Medio-lateral oblique mammogram of the left breast. 31-year-old patient.
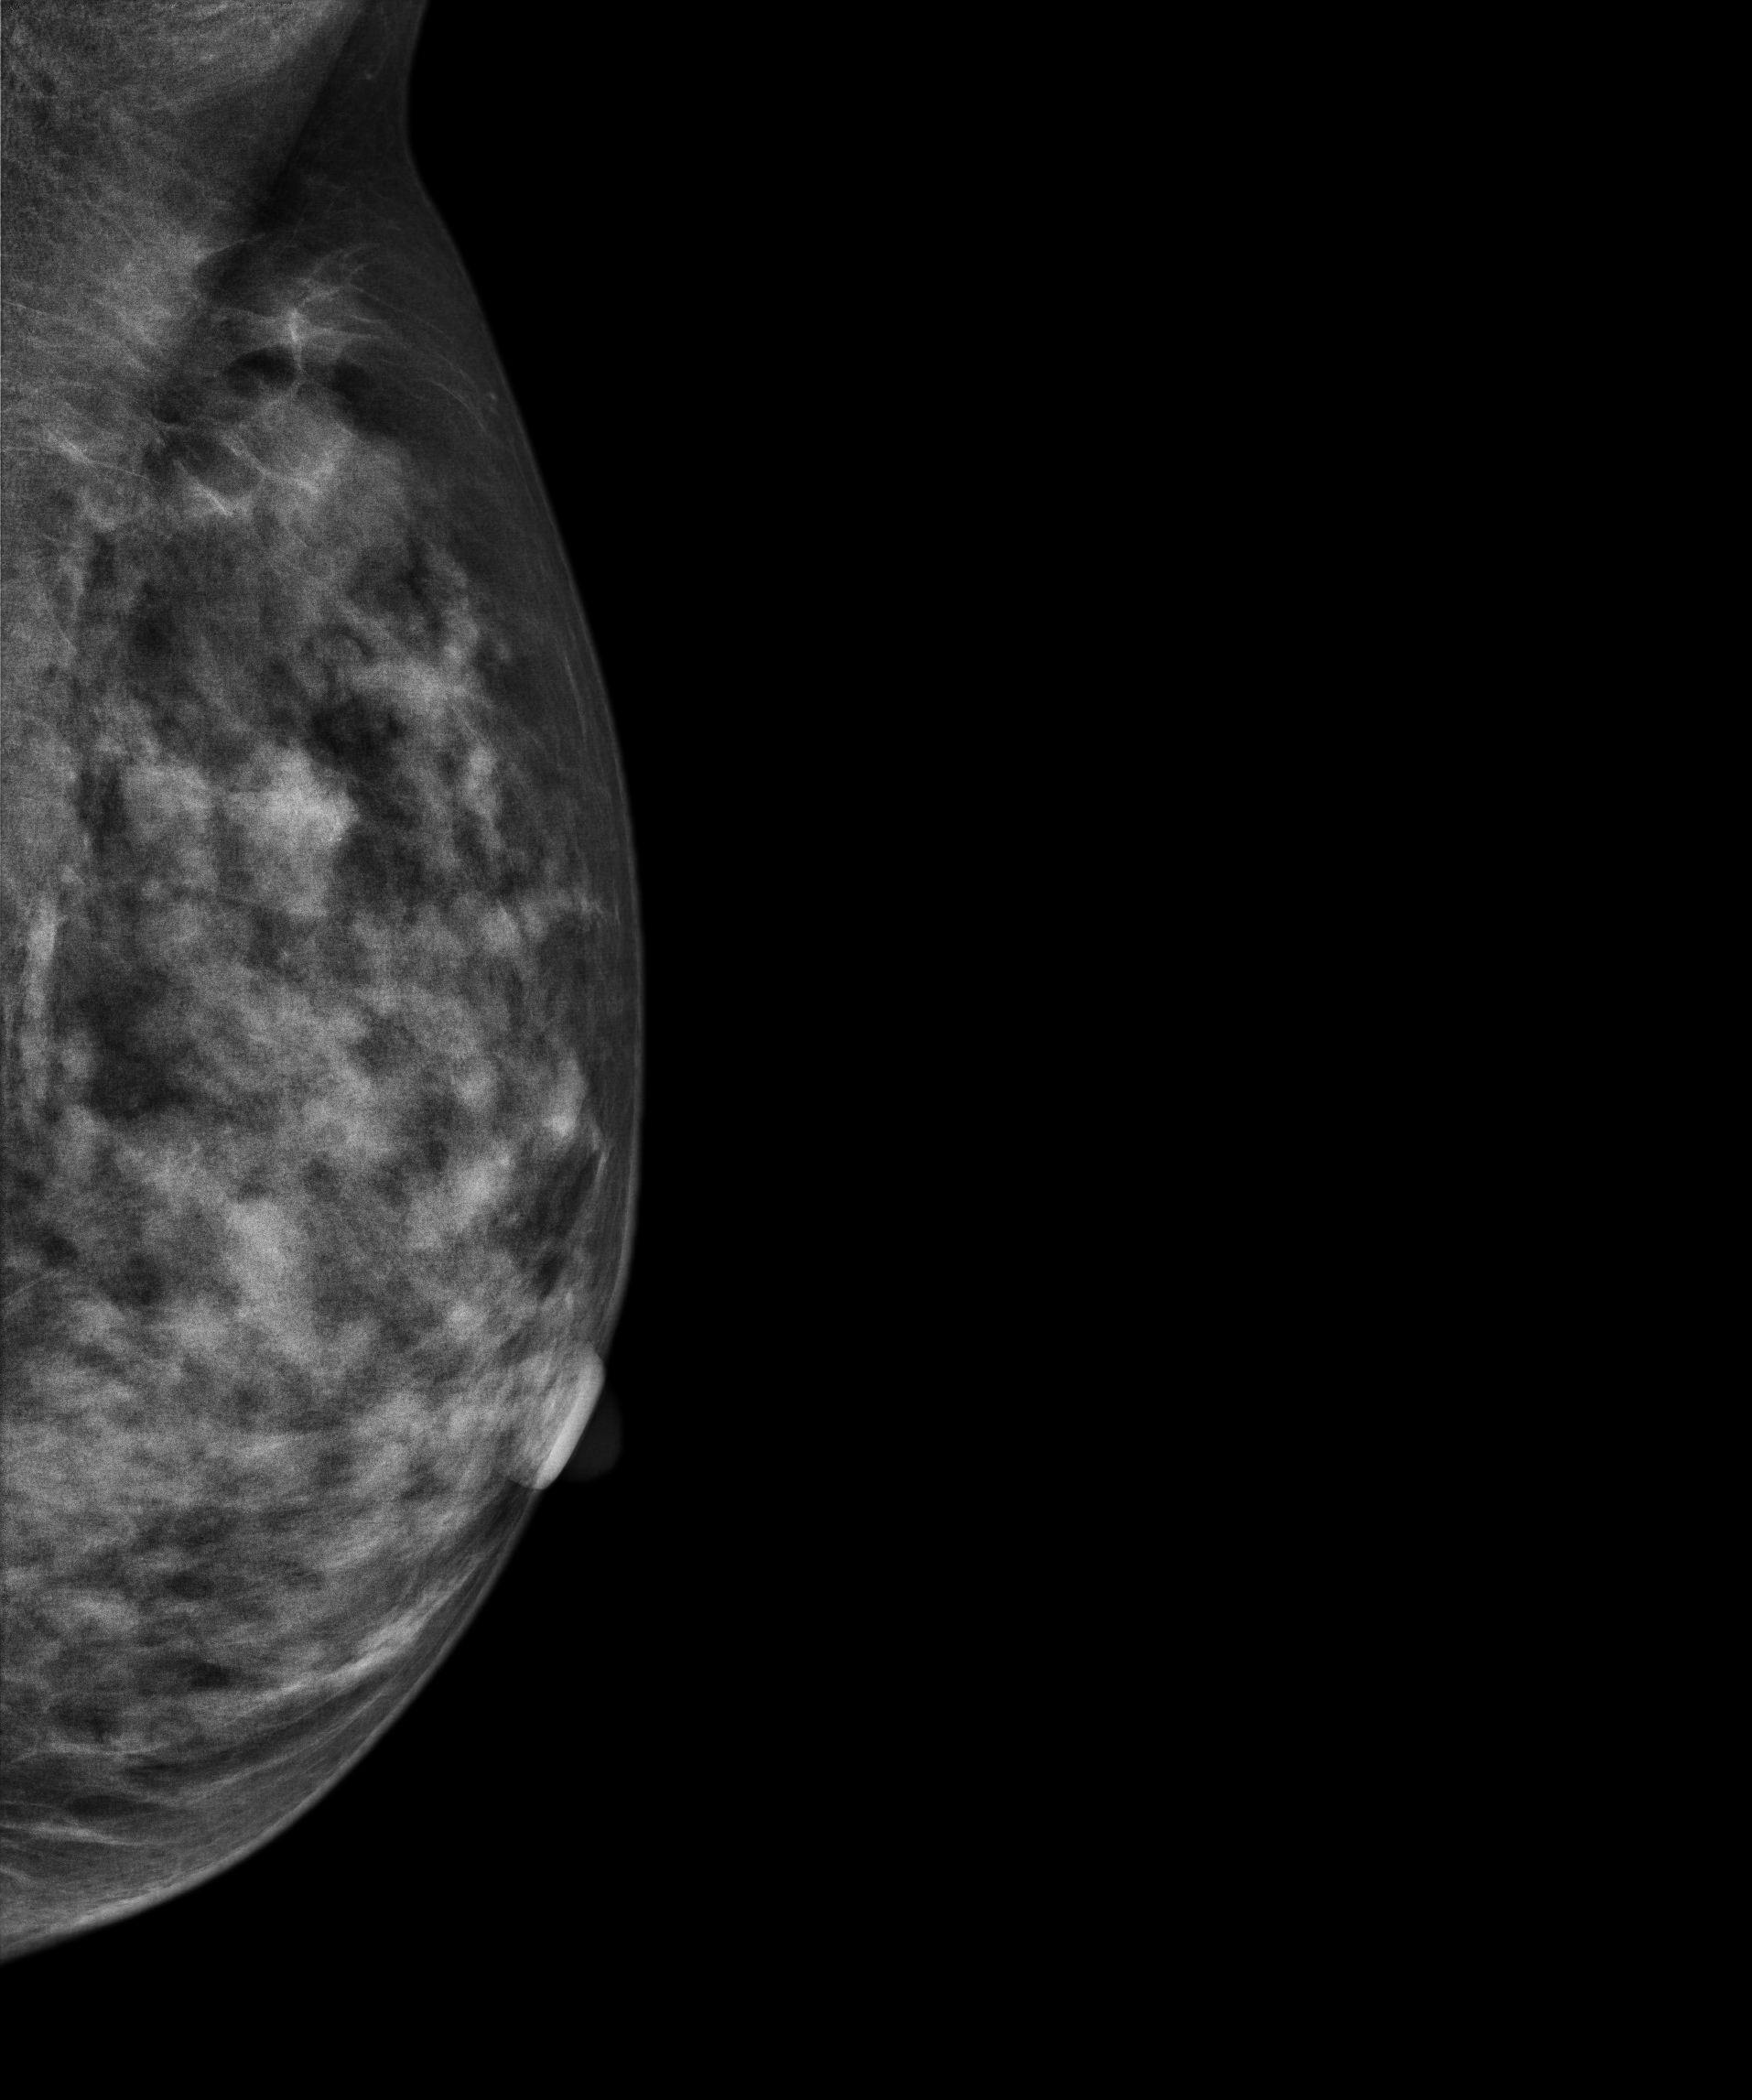
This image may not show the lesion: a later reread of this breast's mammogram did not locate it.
This breast has a mass and calcifications, biopsy-proven malignant. Molecular subtype: luminal B.